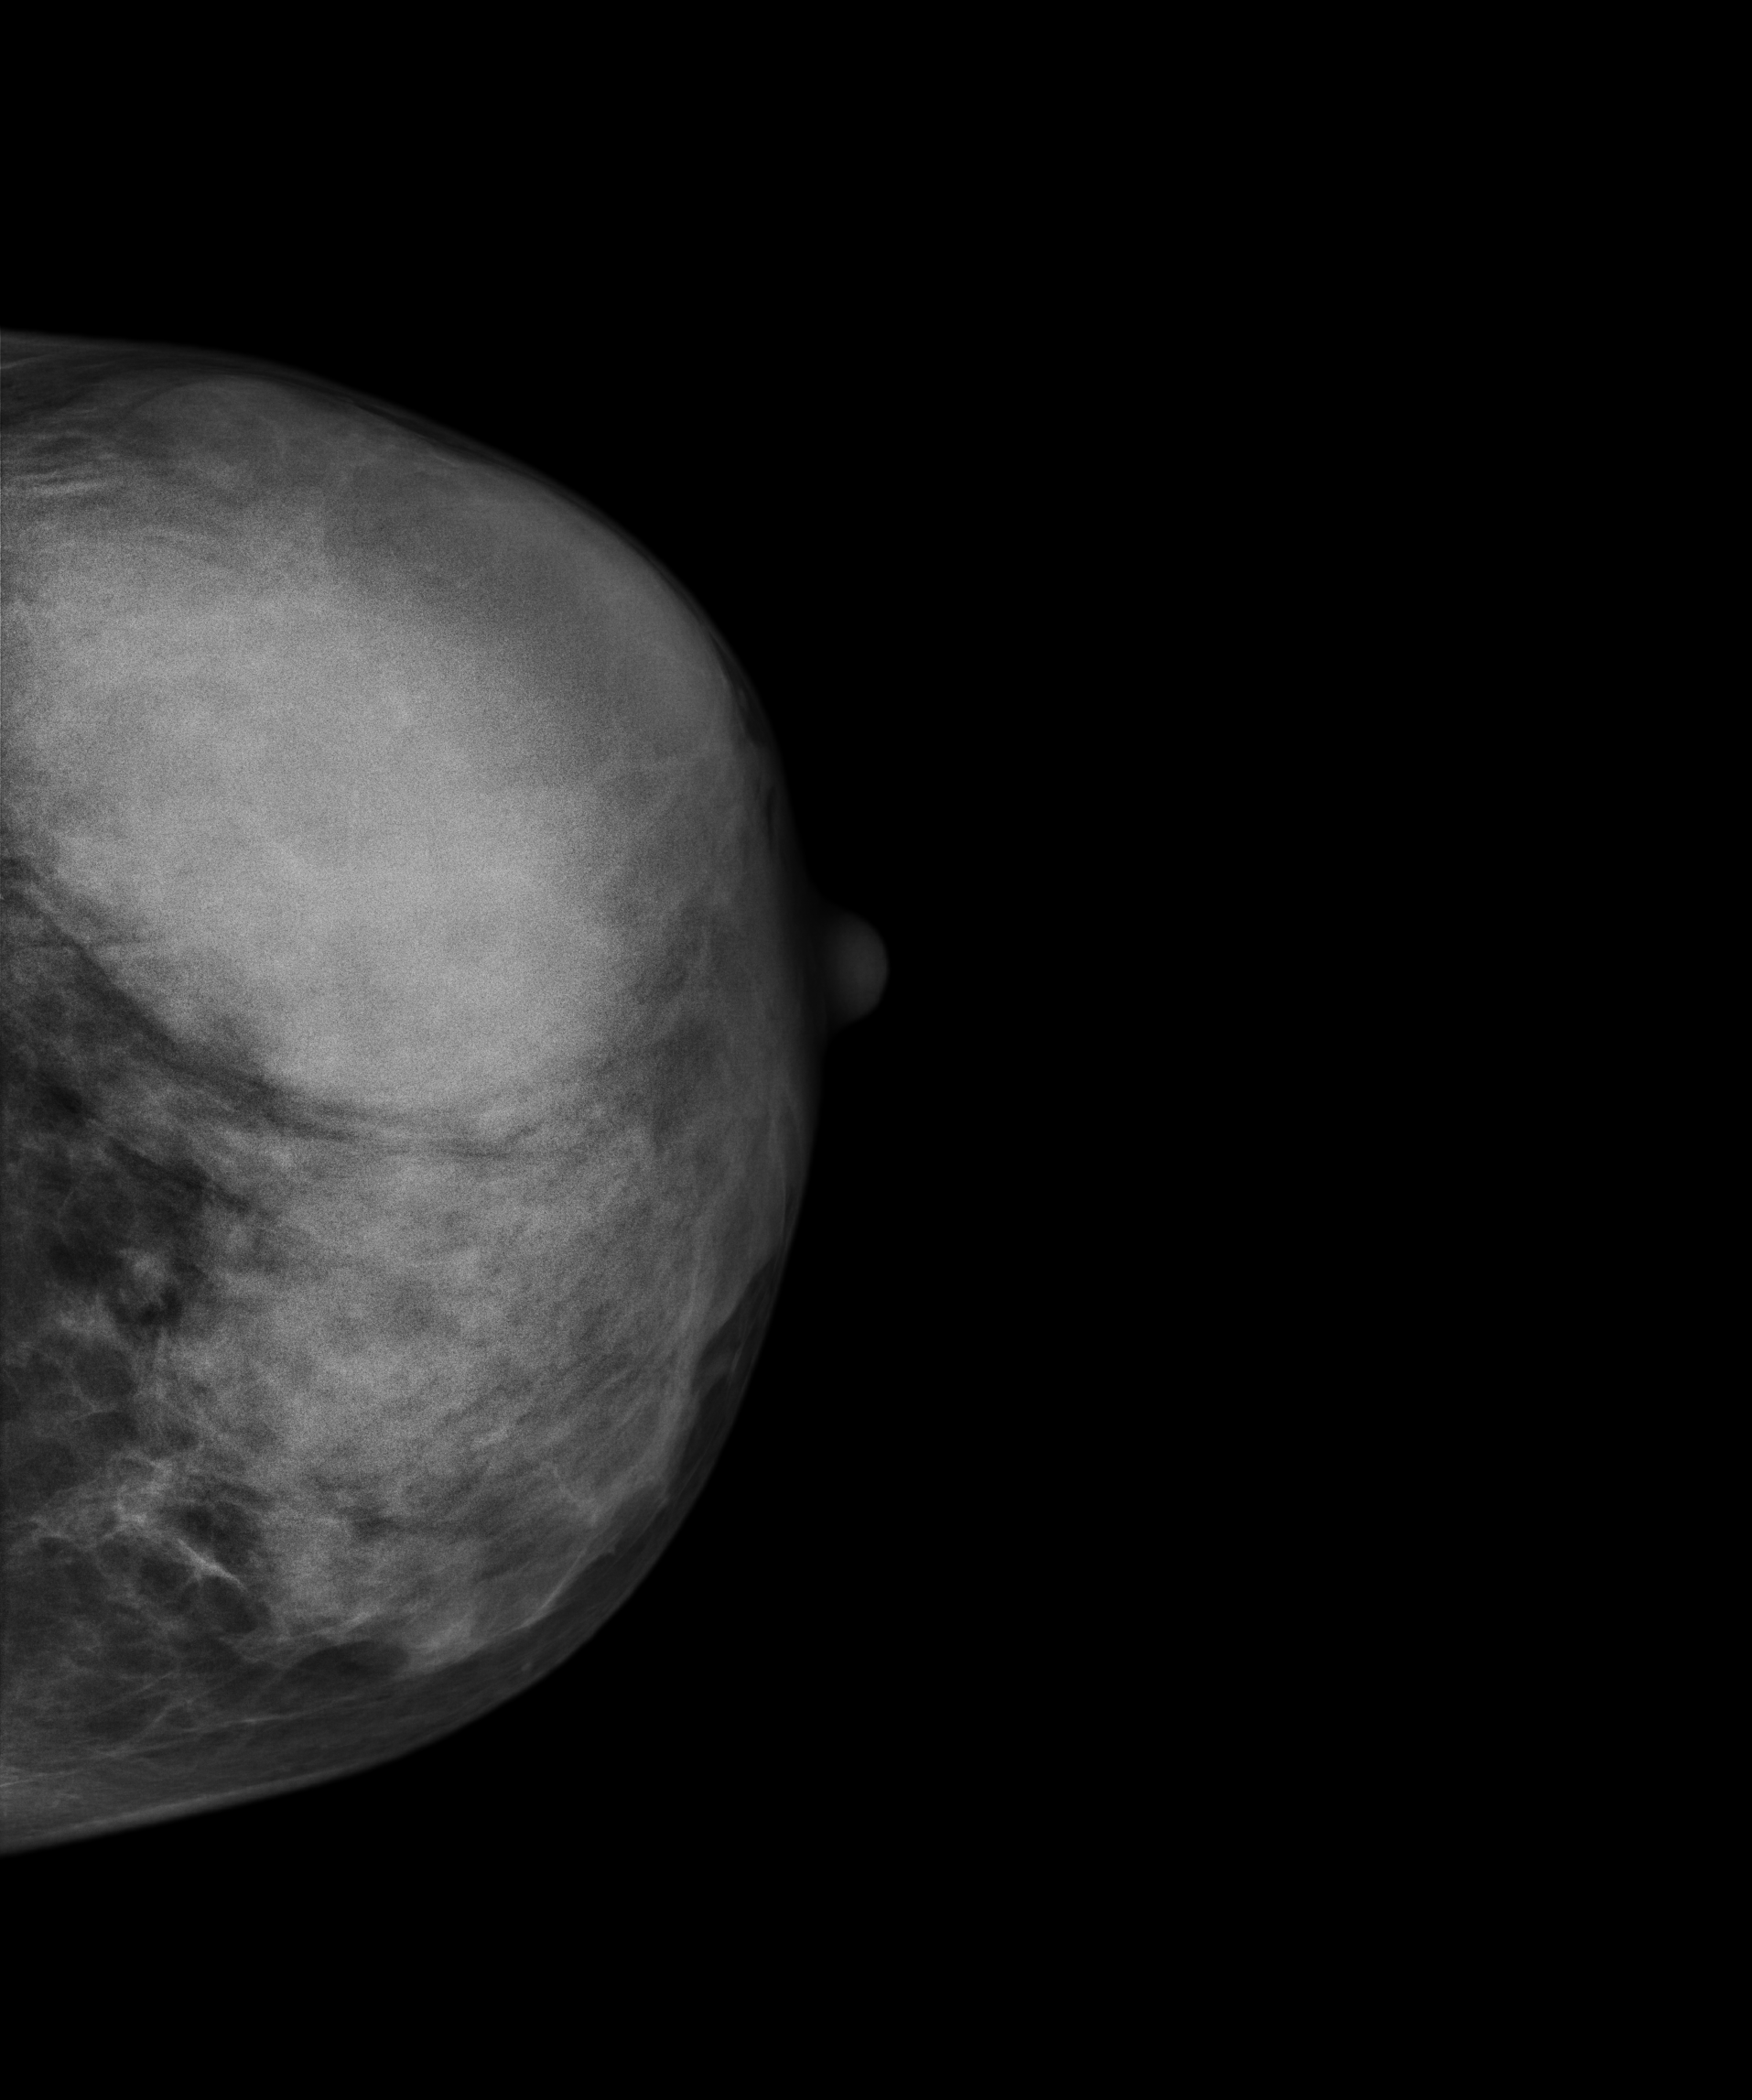
Digital mammography. Left breast, CC projection. Patient age 44.
This breast has a mass, pathology-confirmed malignant. Molecular subtype: luminal A.